Left-breast mammogram, CC. 45-year-old patient.
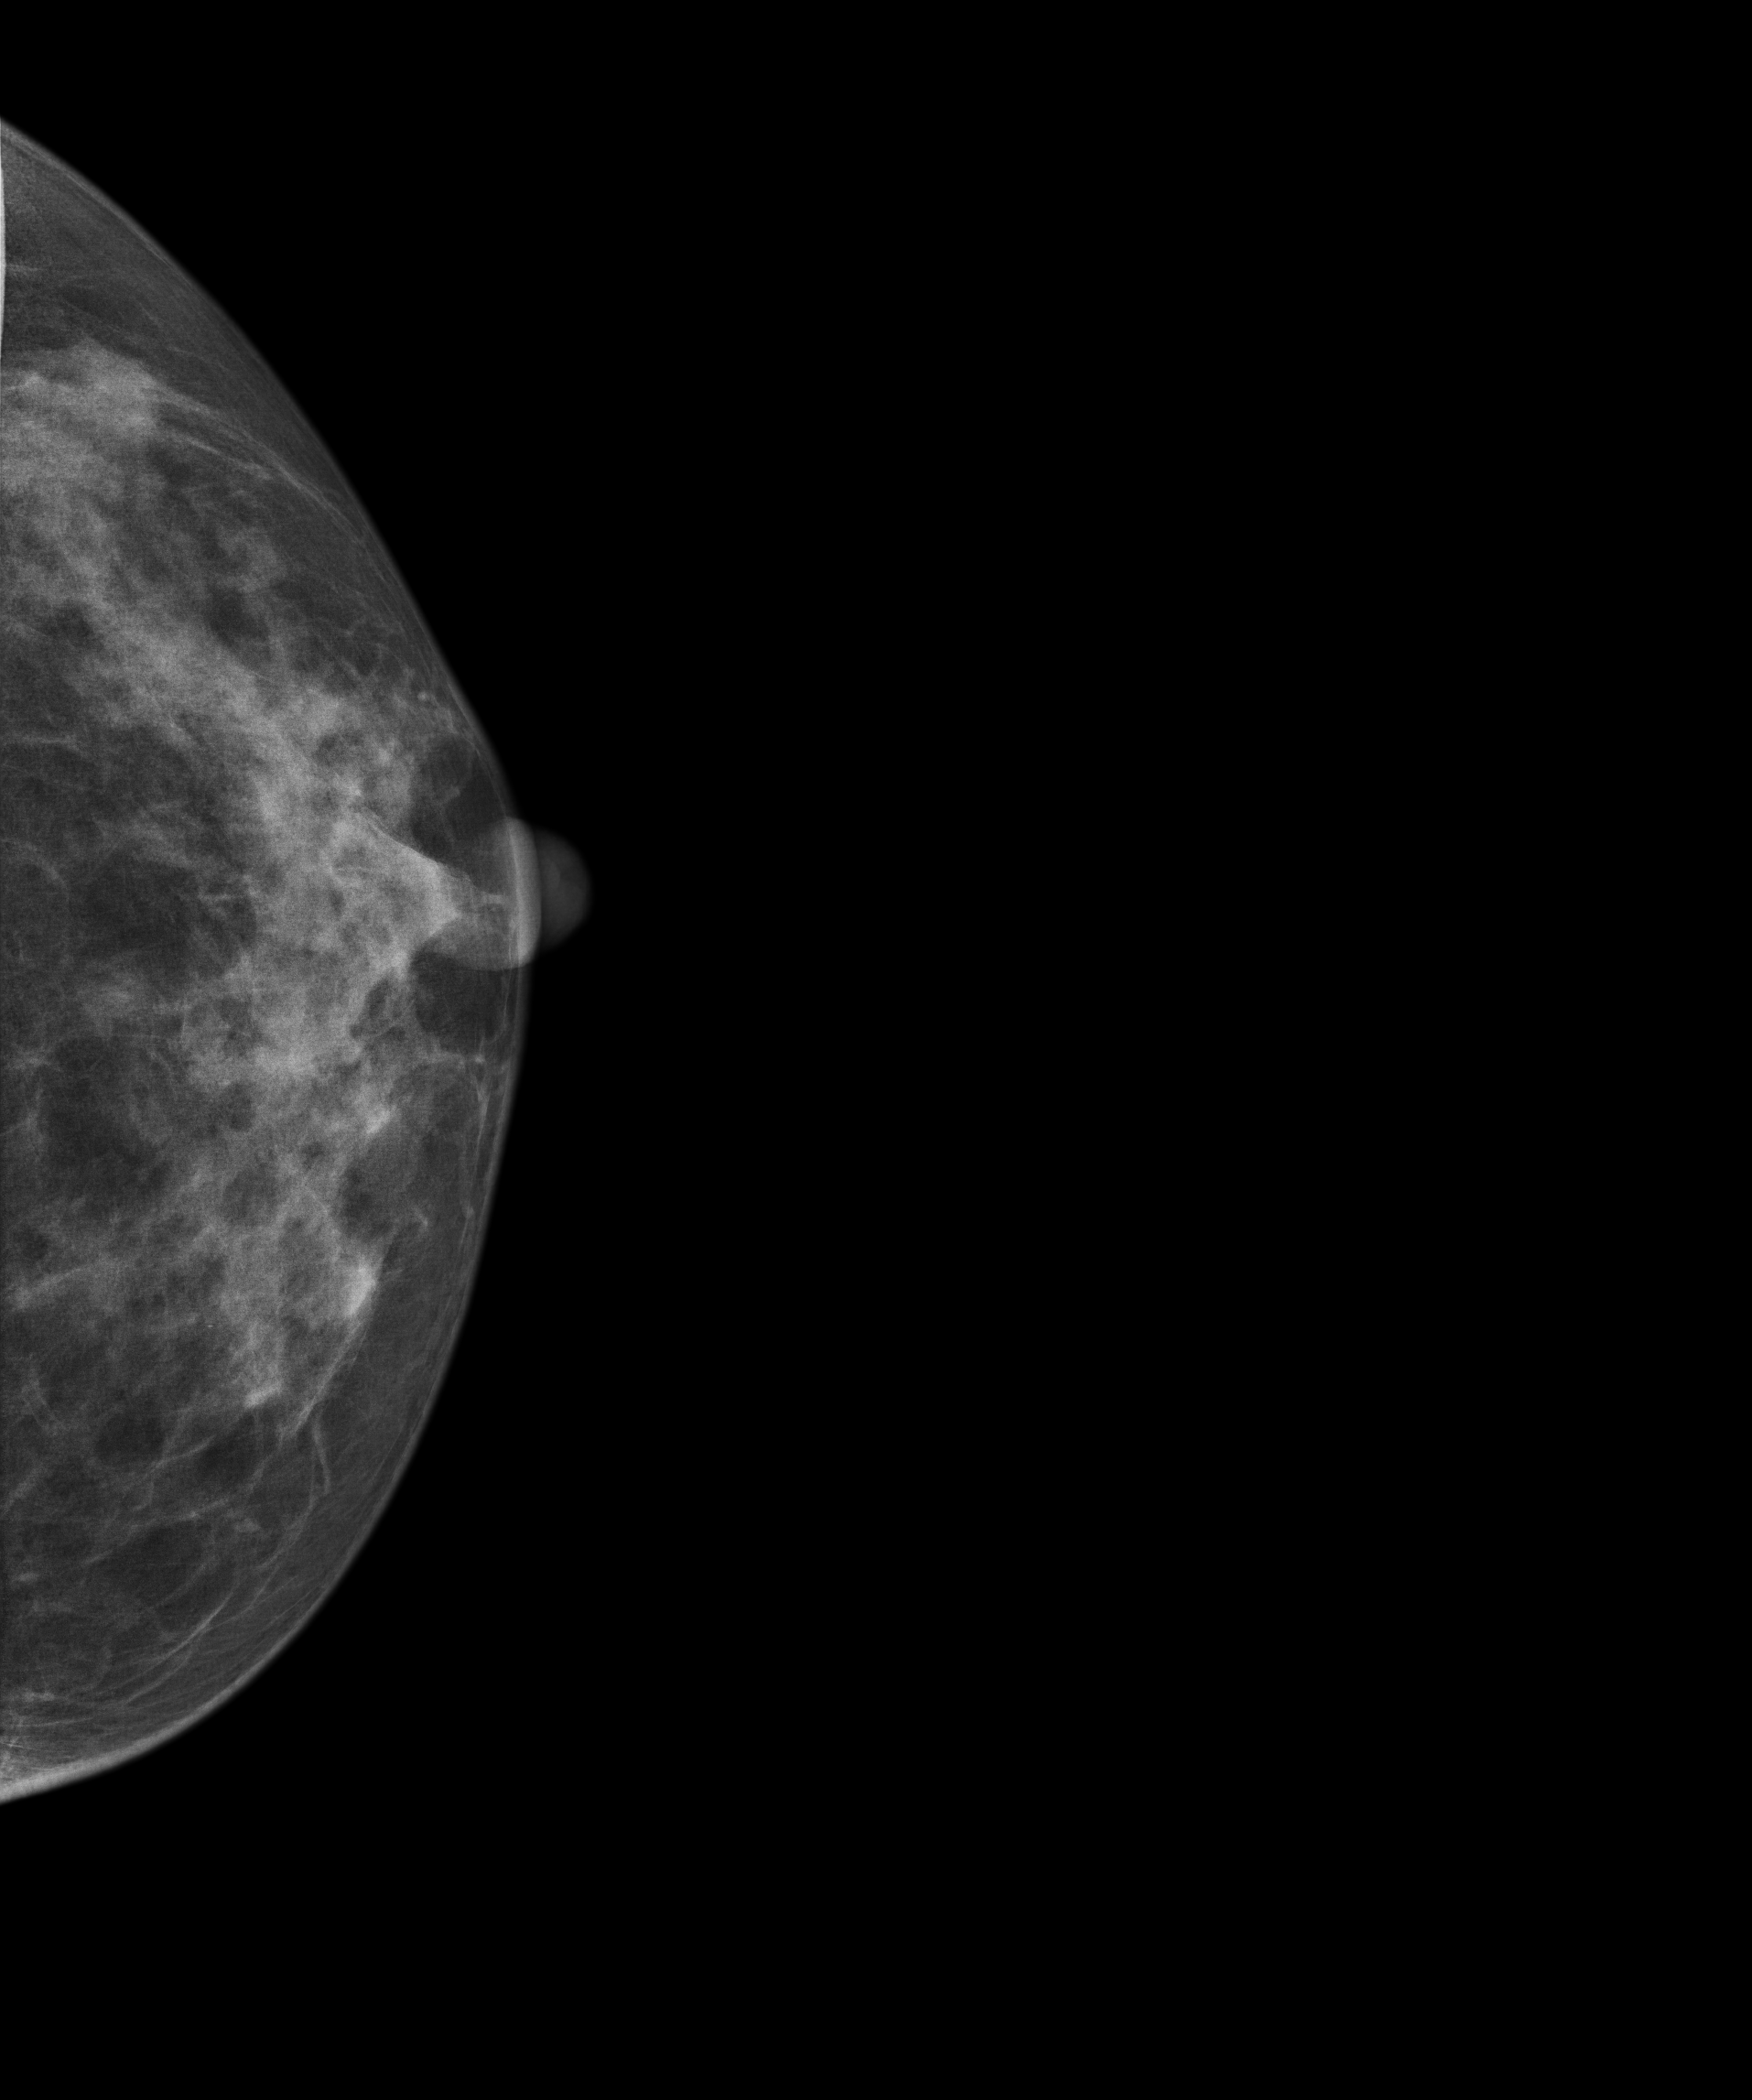
Contralateral breast — no documented abnormality on this side.